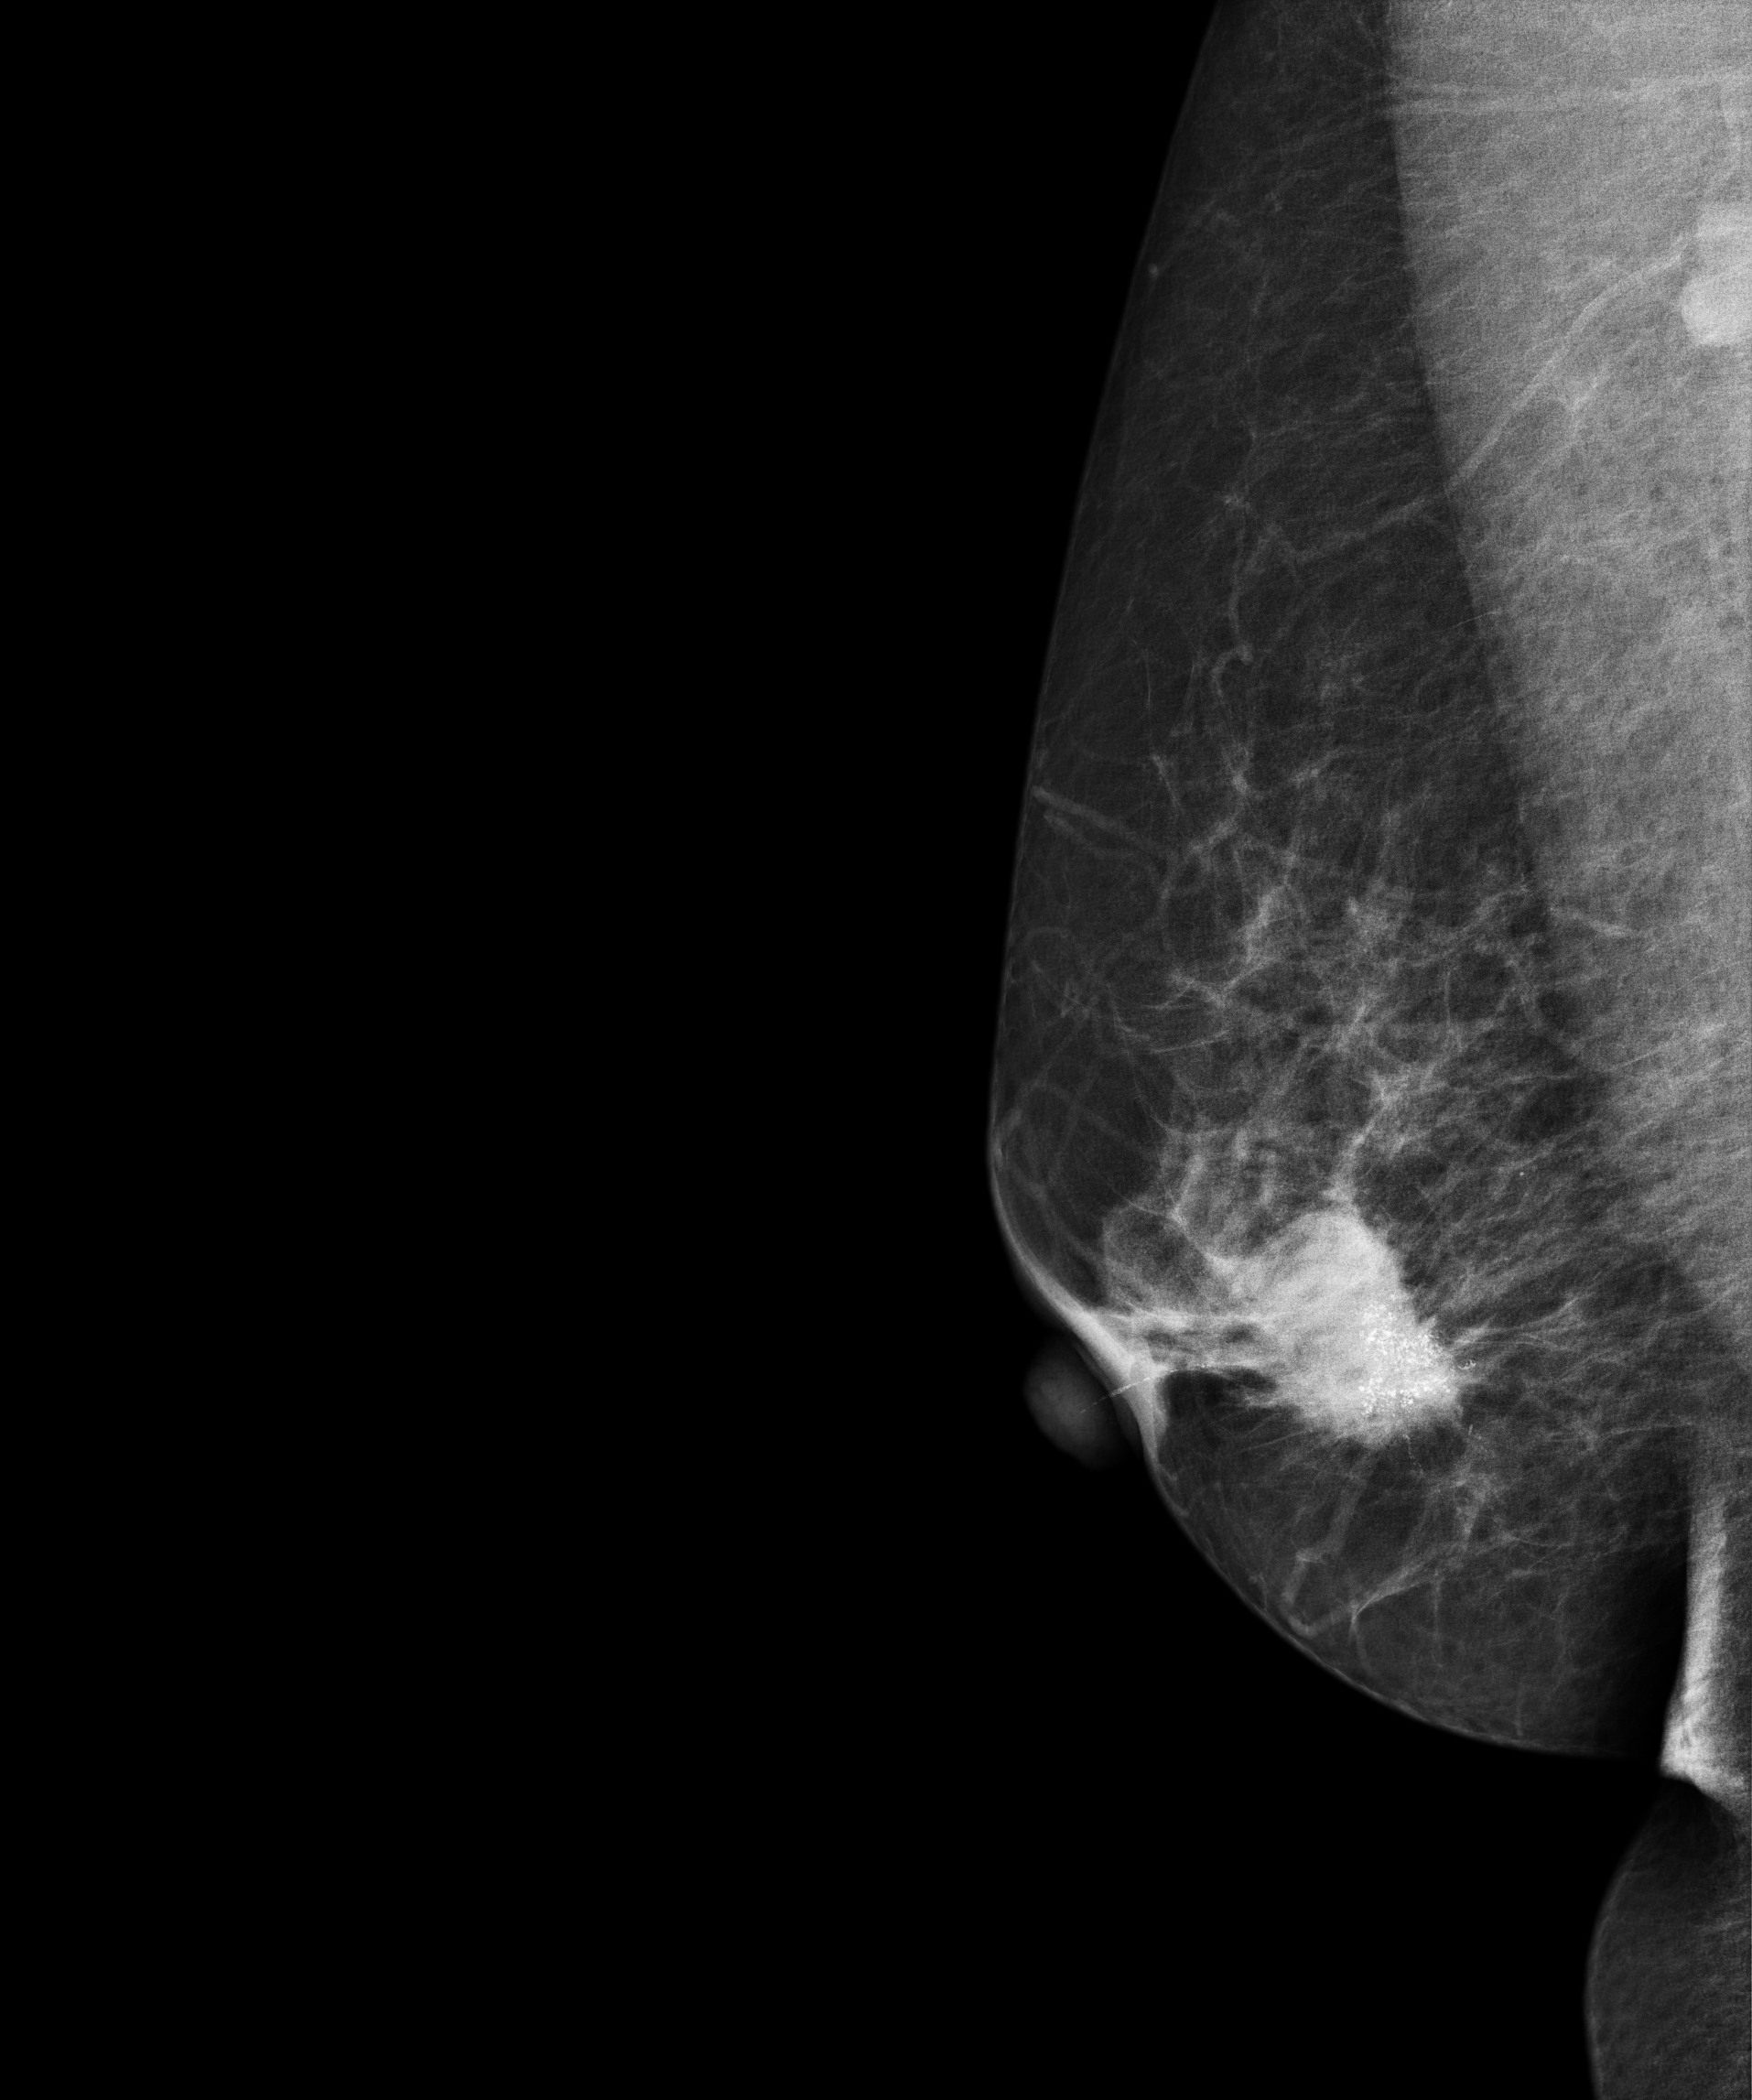
Mammogram — right MLO. 54 y/o patient.
This breast has a mass and calcifications, biopsy-confirmed malignant.